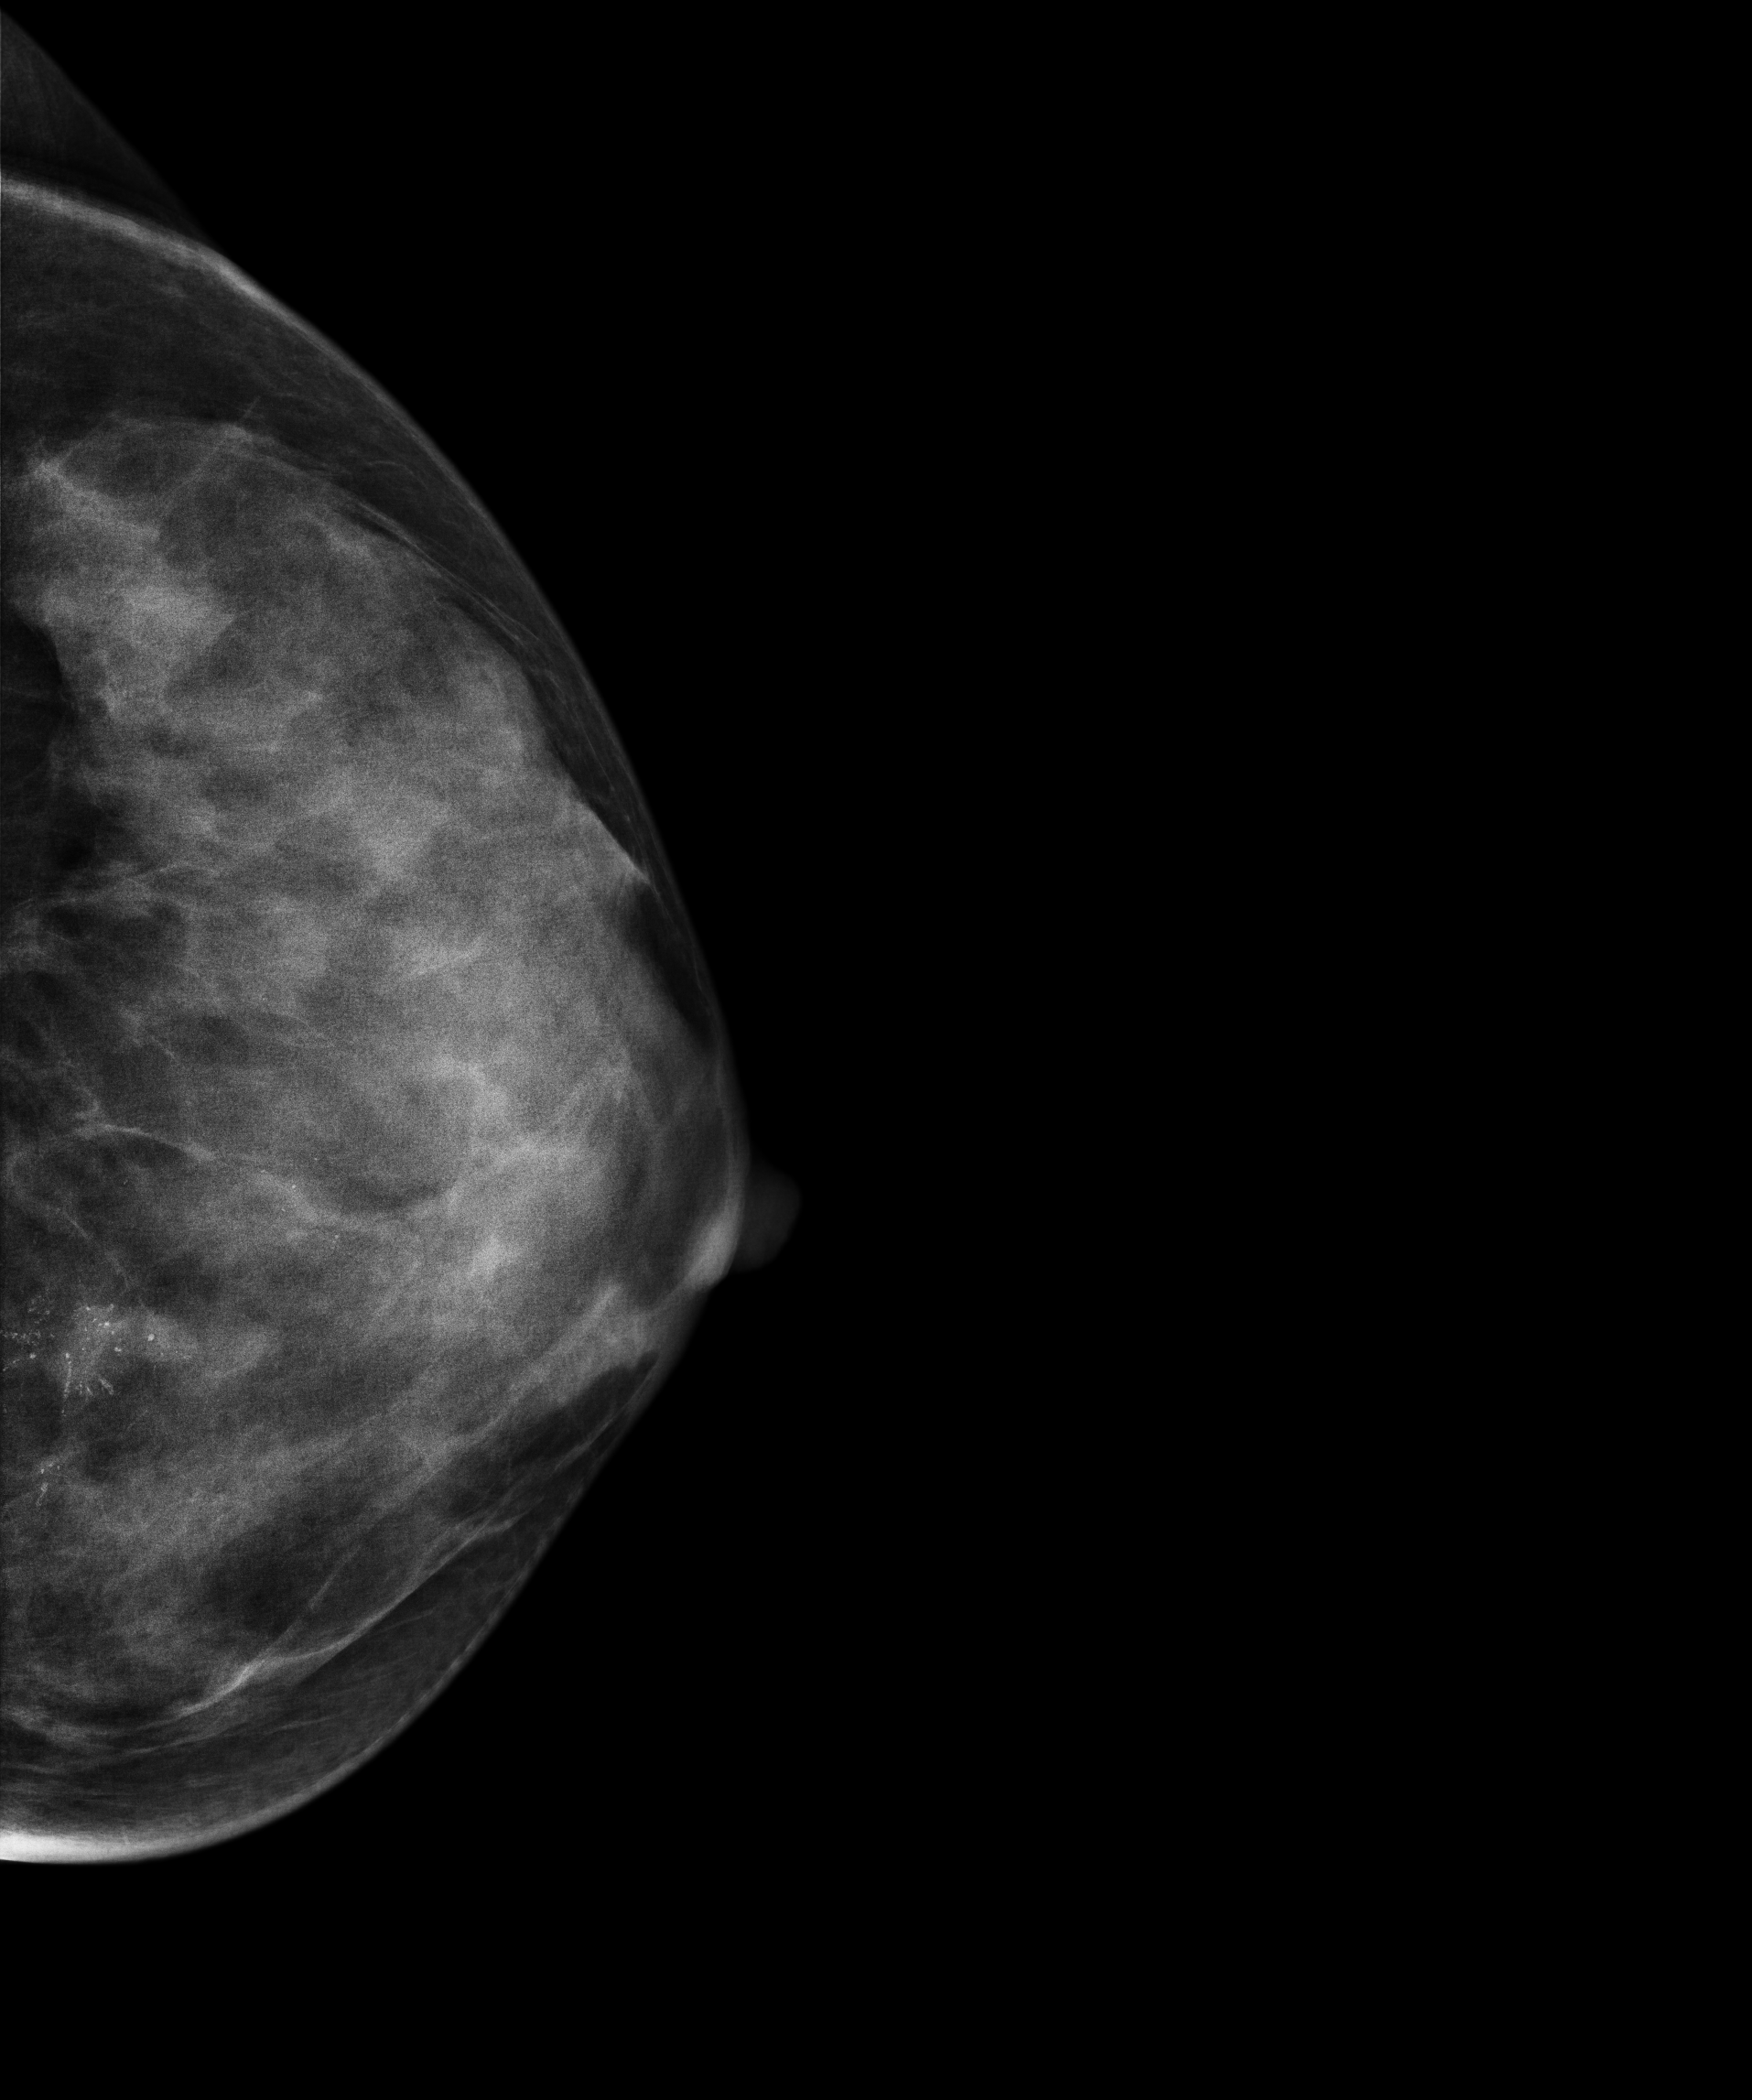
Digital mammography. Left breast, cranio-caudal projection. Patient age 38.
This breast has calcifications, biopsy-proven malignant.